Digital mammography. Left breast, cranio-caudal projection. 29-year-old patient.
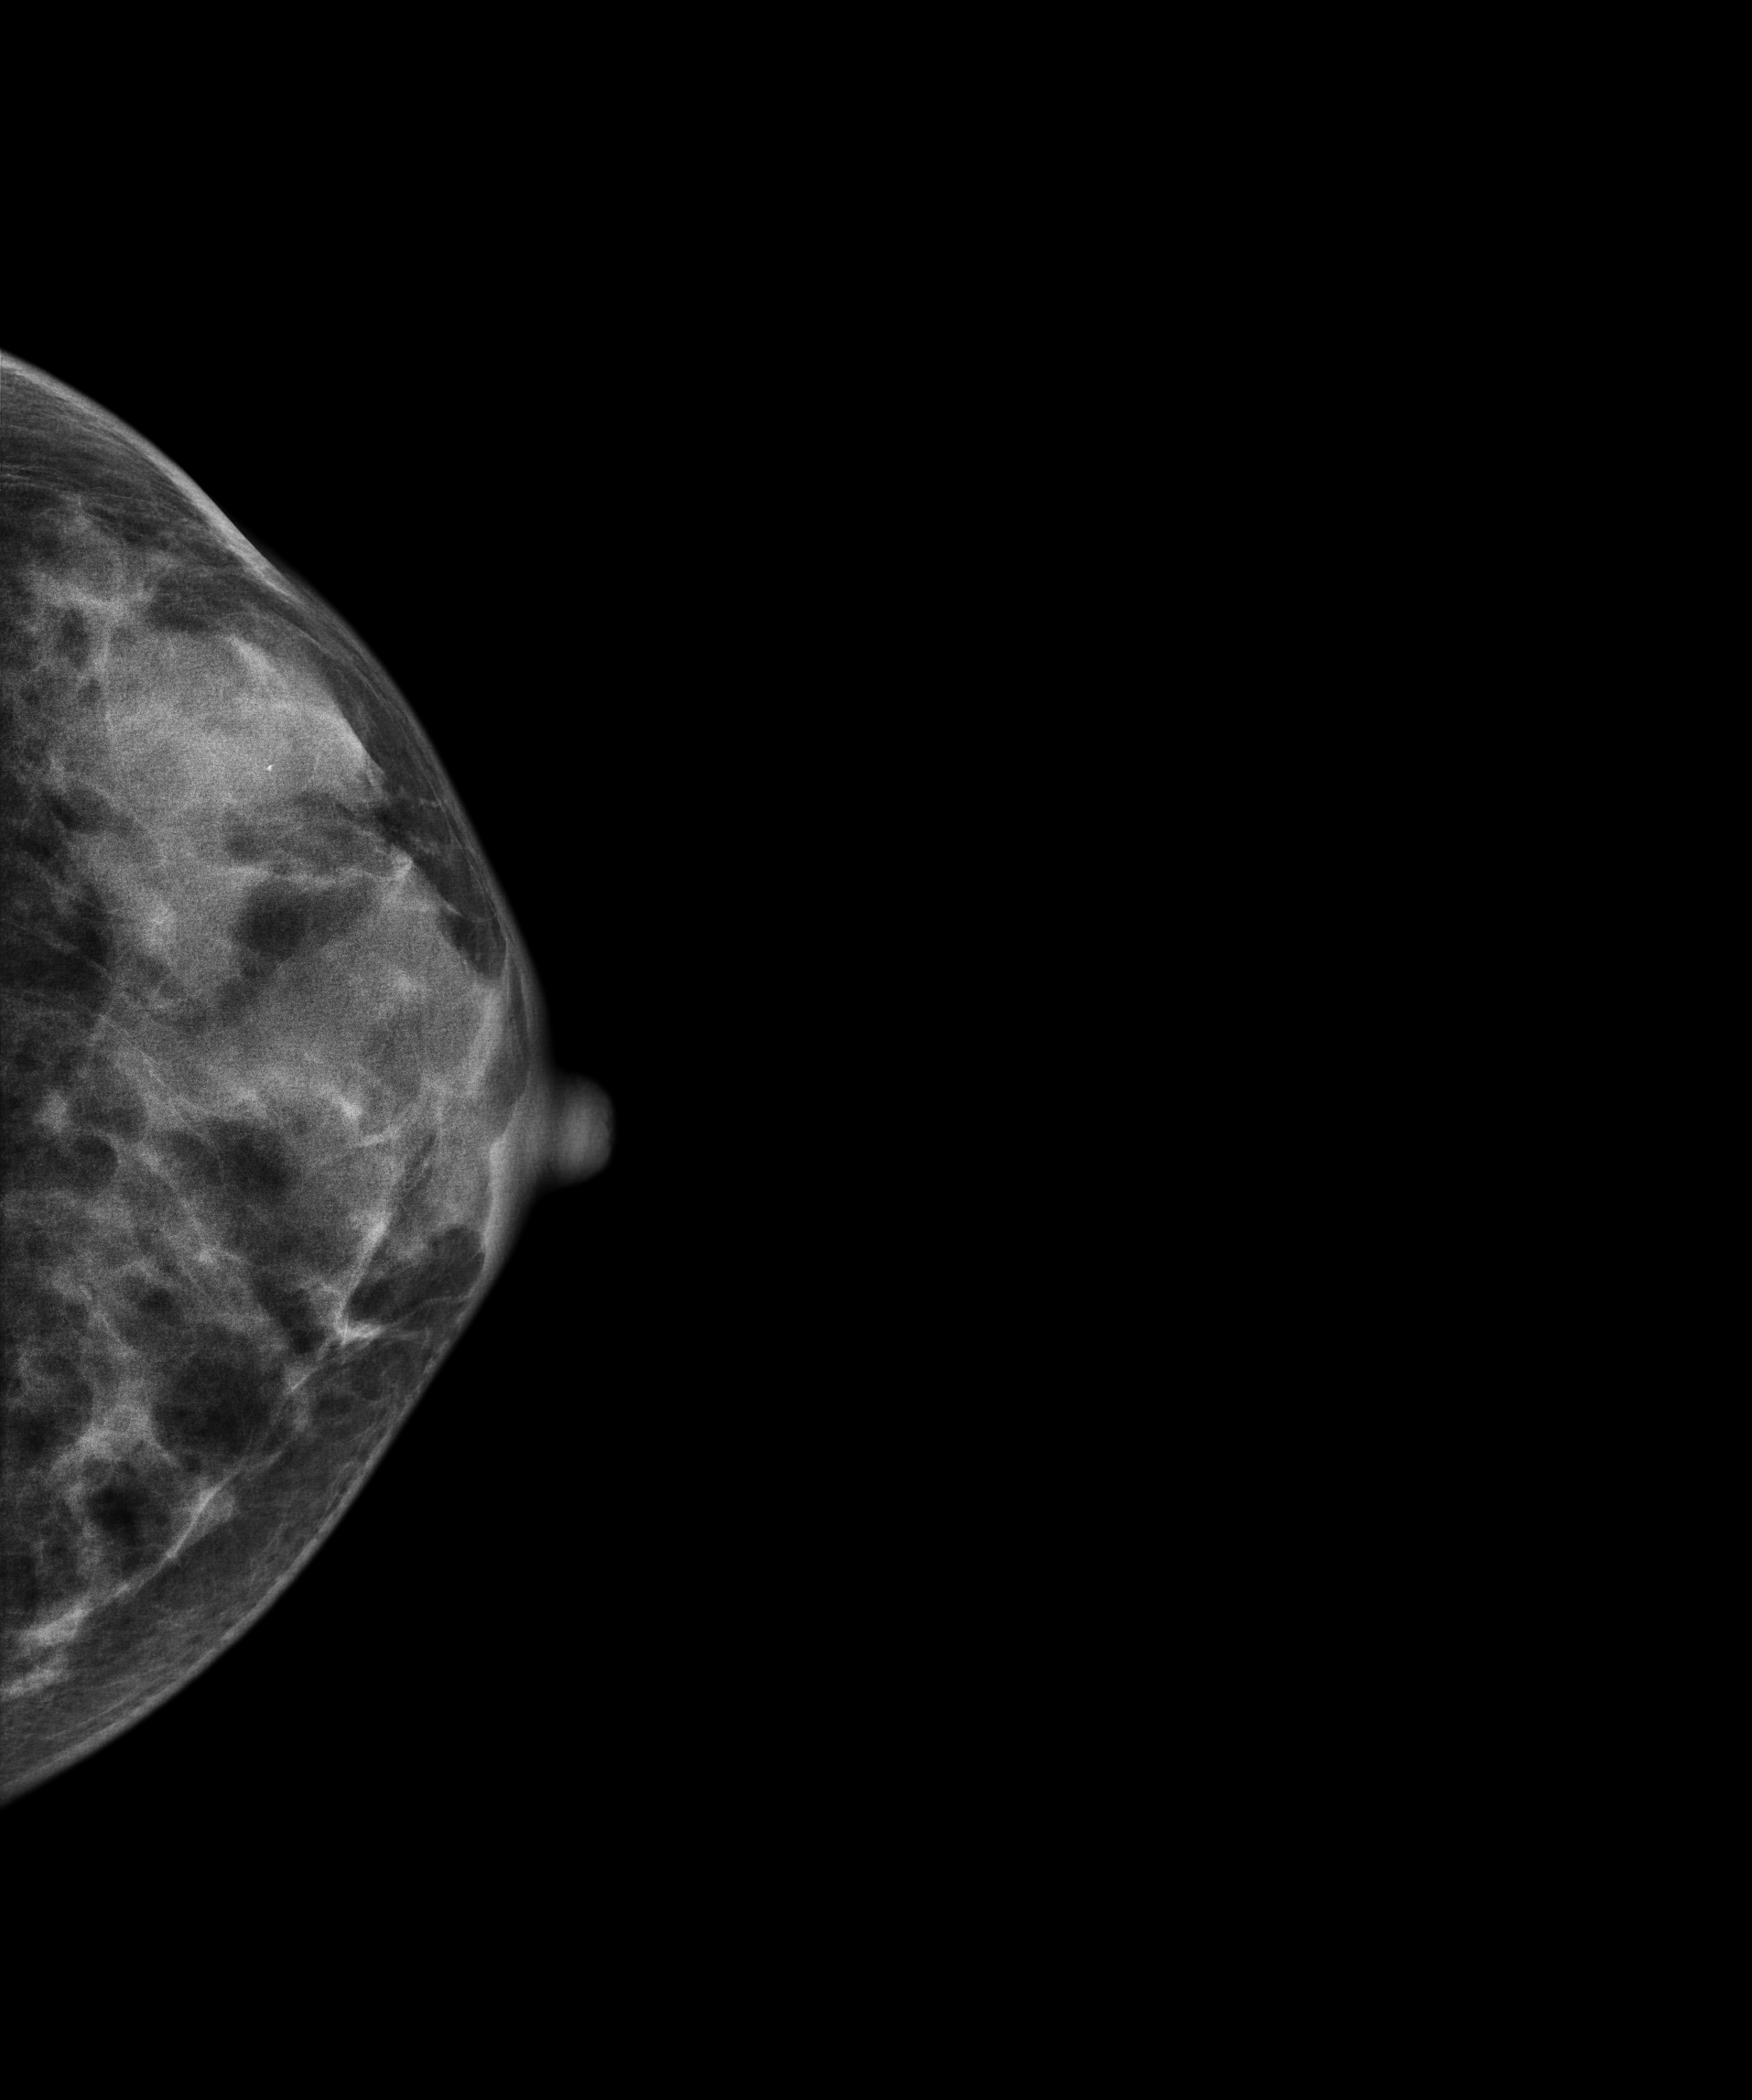
This breast has a mass and calcifications, pathology-confirmed benign.